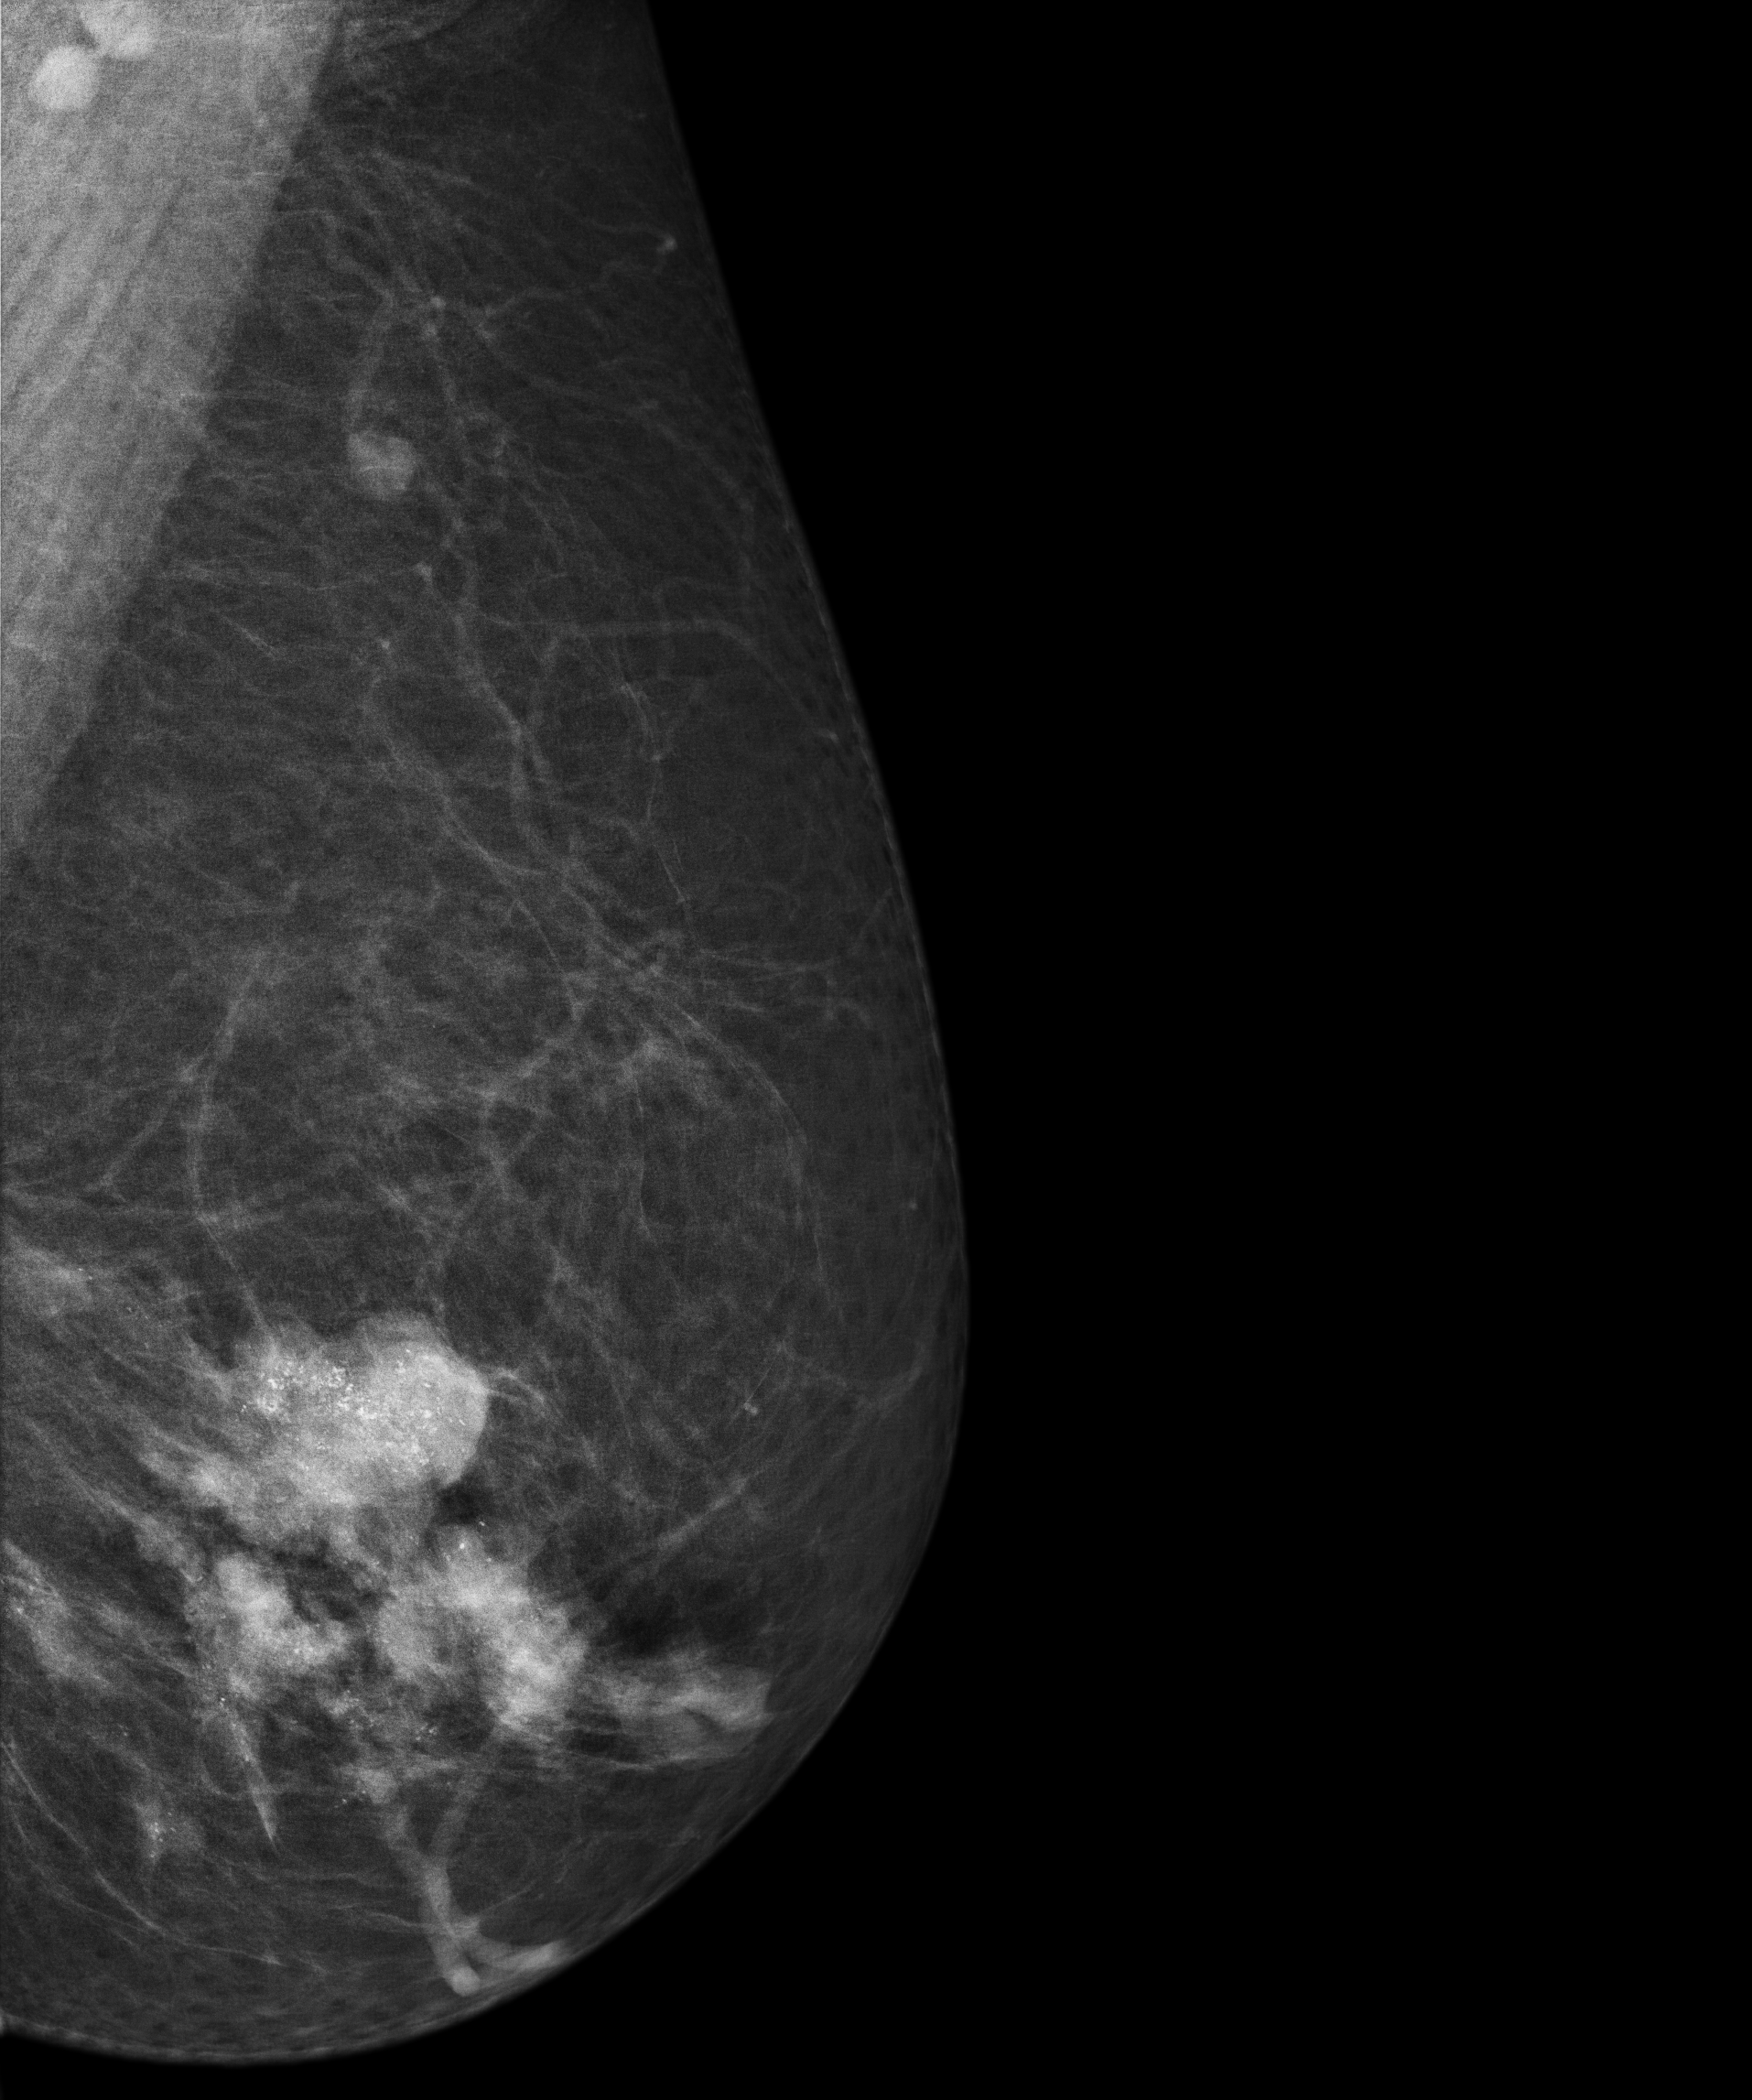
Left-breast mammogram, MLO. 62-year-old patient.
This breast has a mass and calcifications, biopsy-proven malignant.